Left-breast mammogram, MLO. Patient age 45.
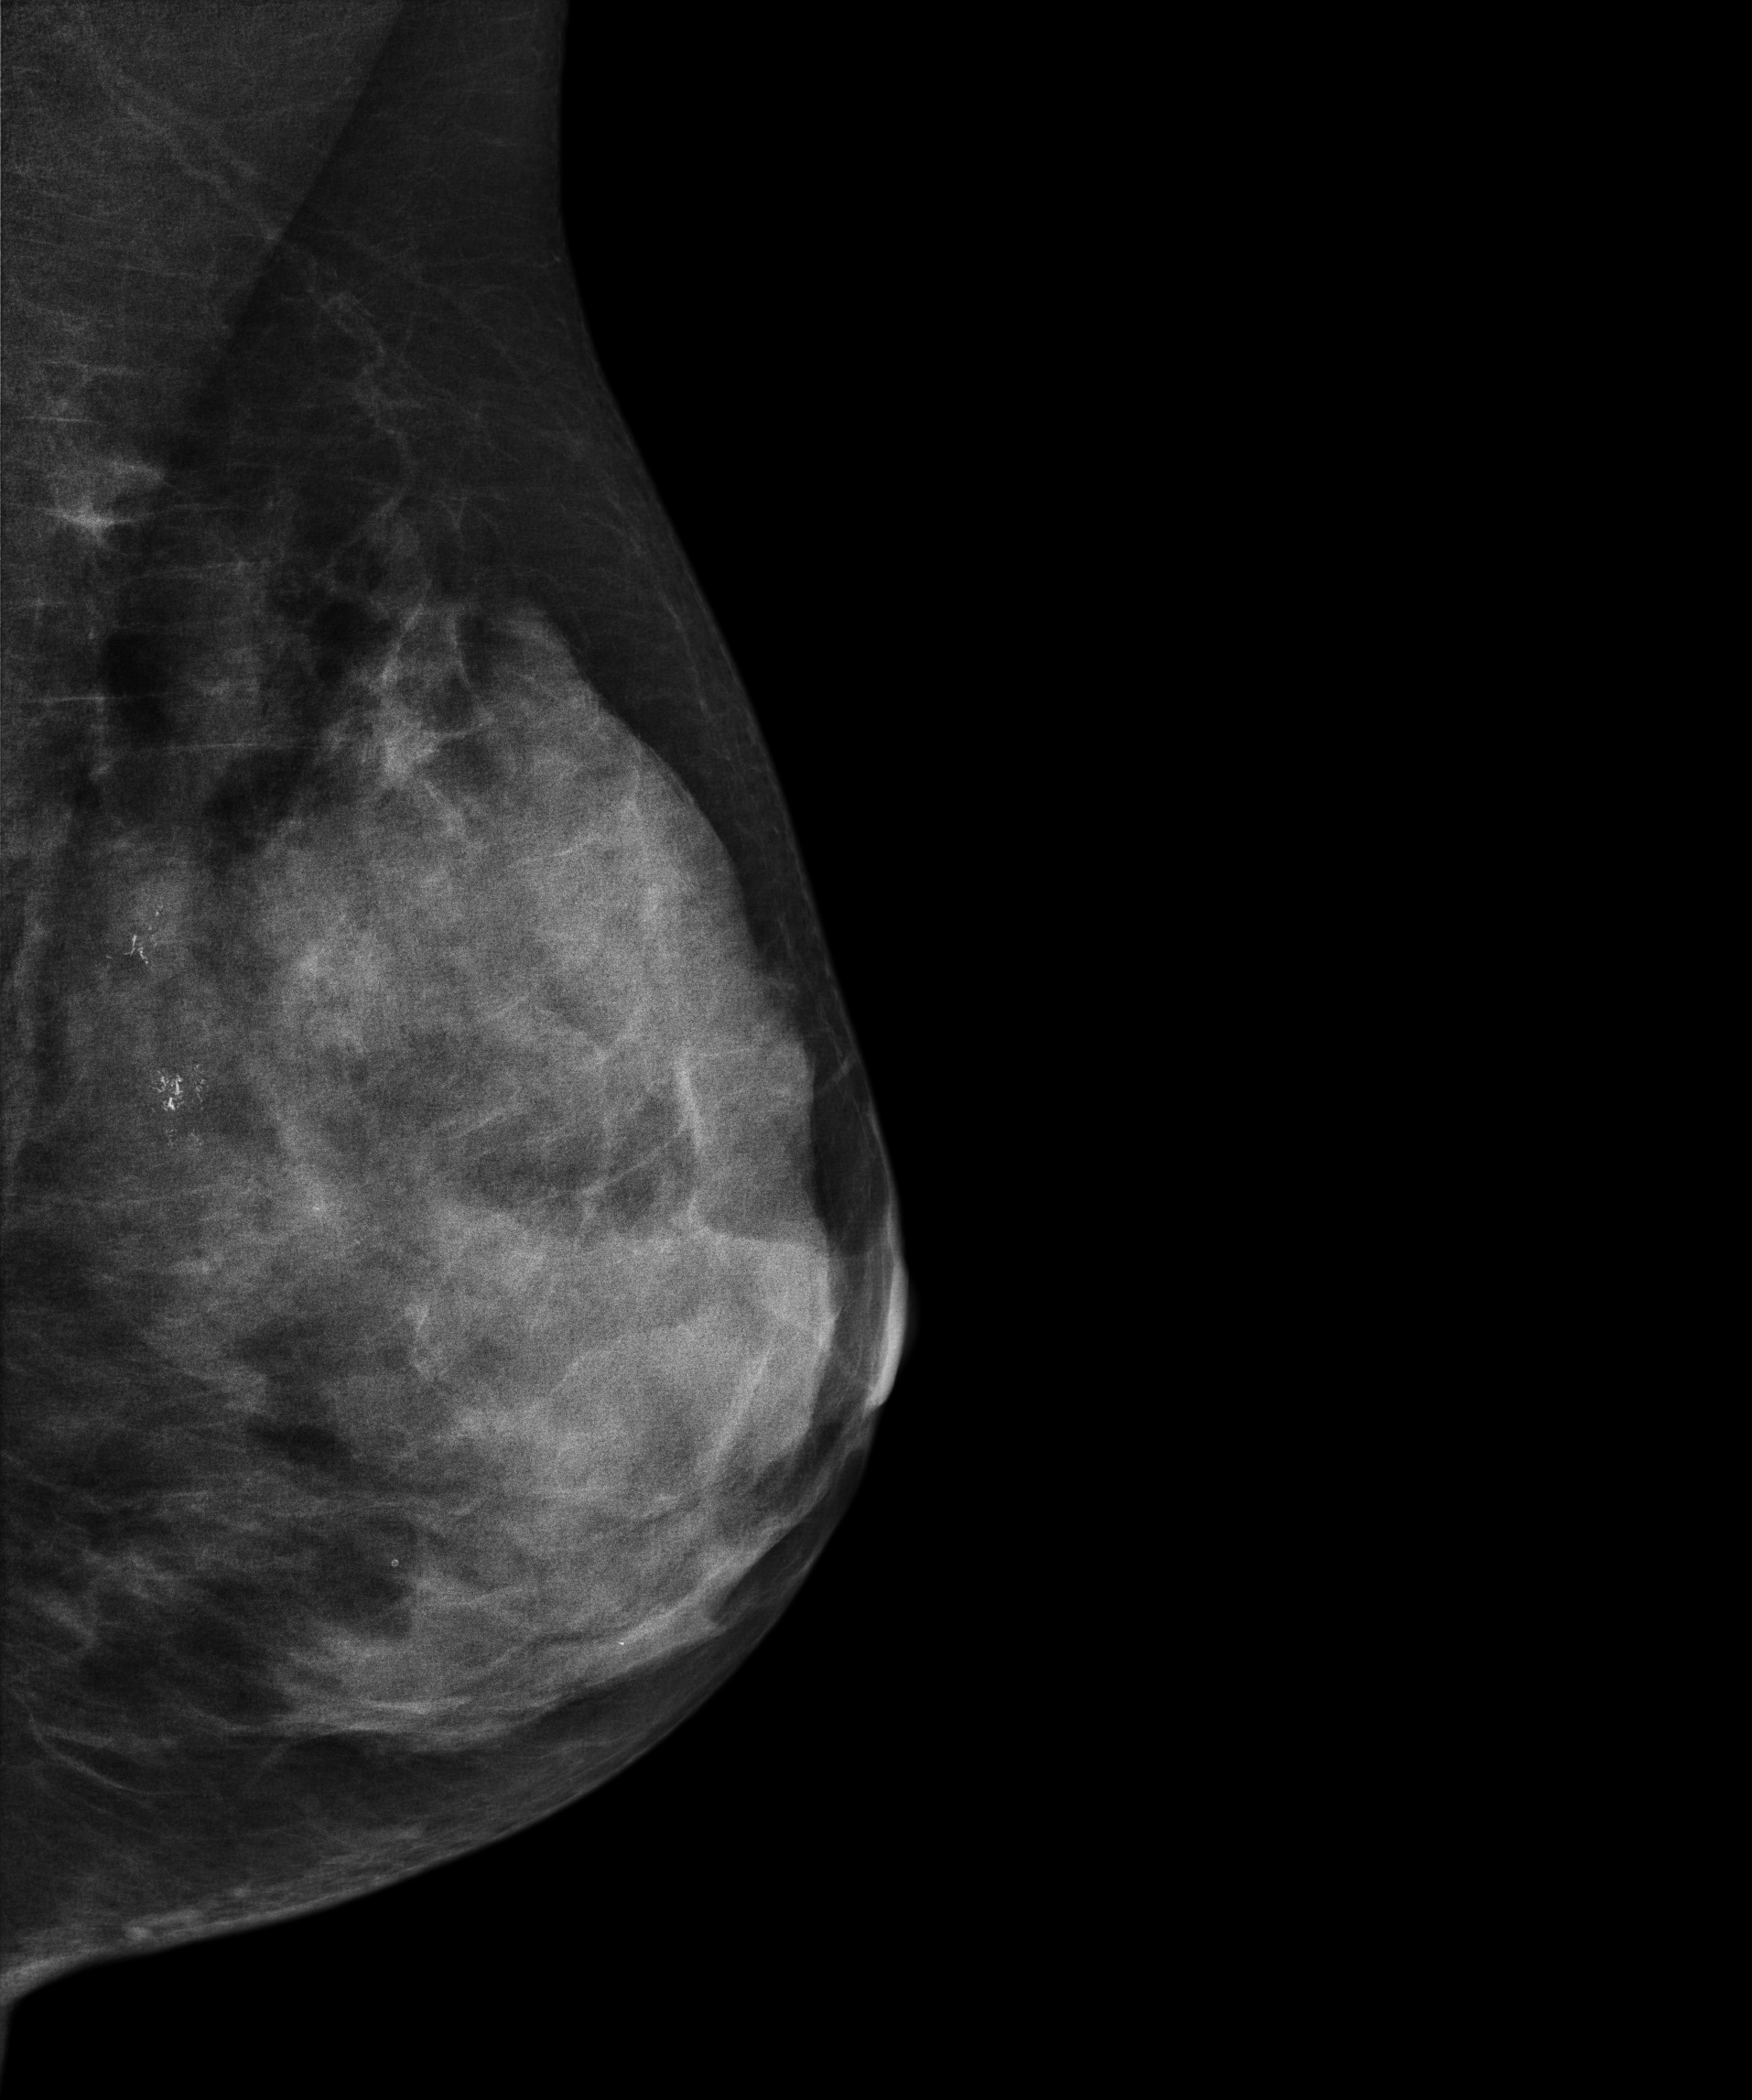
This breast has calcifications, histologically confirmed malignant.